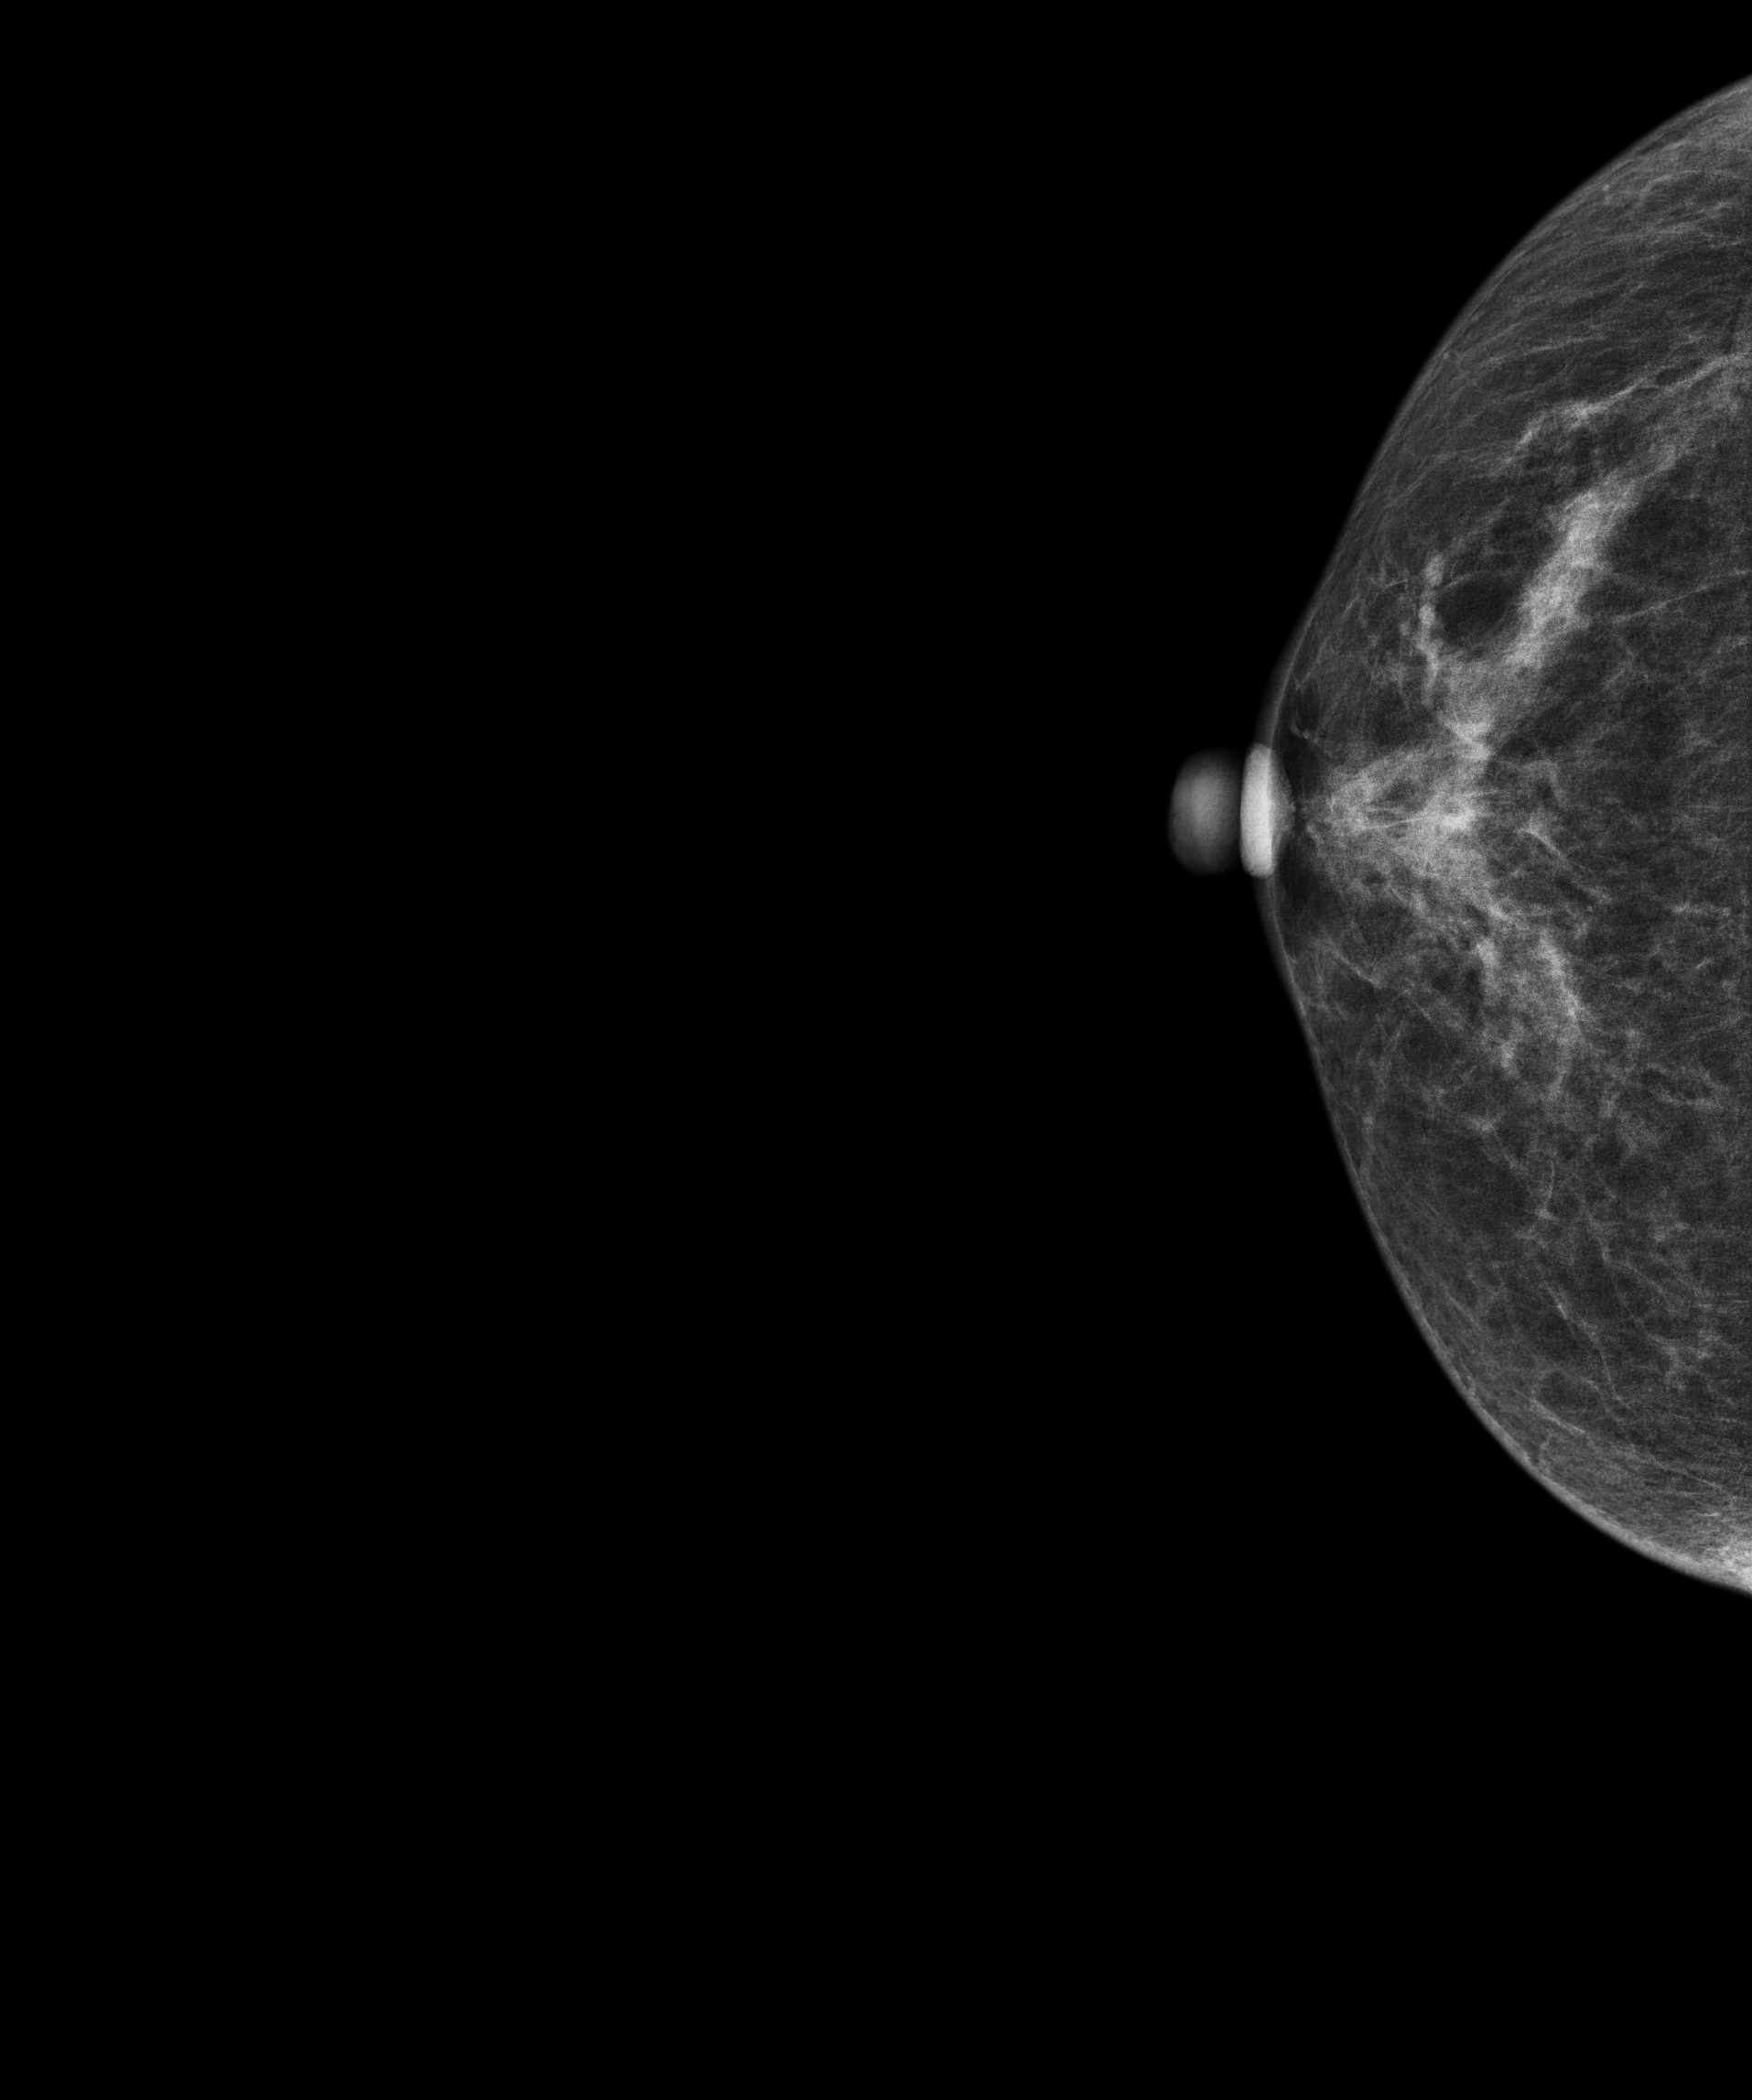
Mammogram, right breast, CC view. Patient age 66.
Contralateral breast — no documented abnormality on this side.